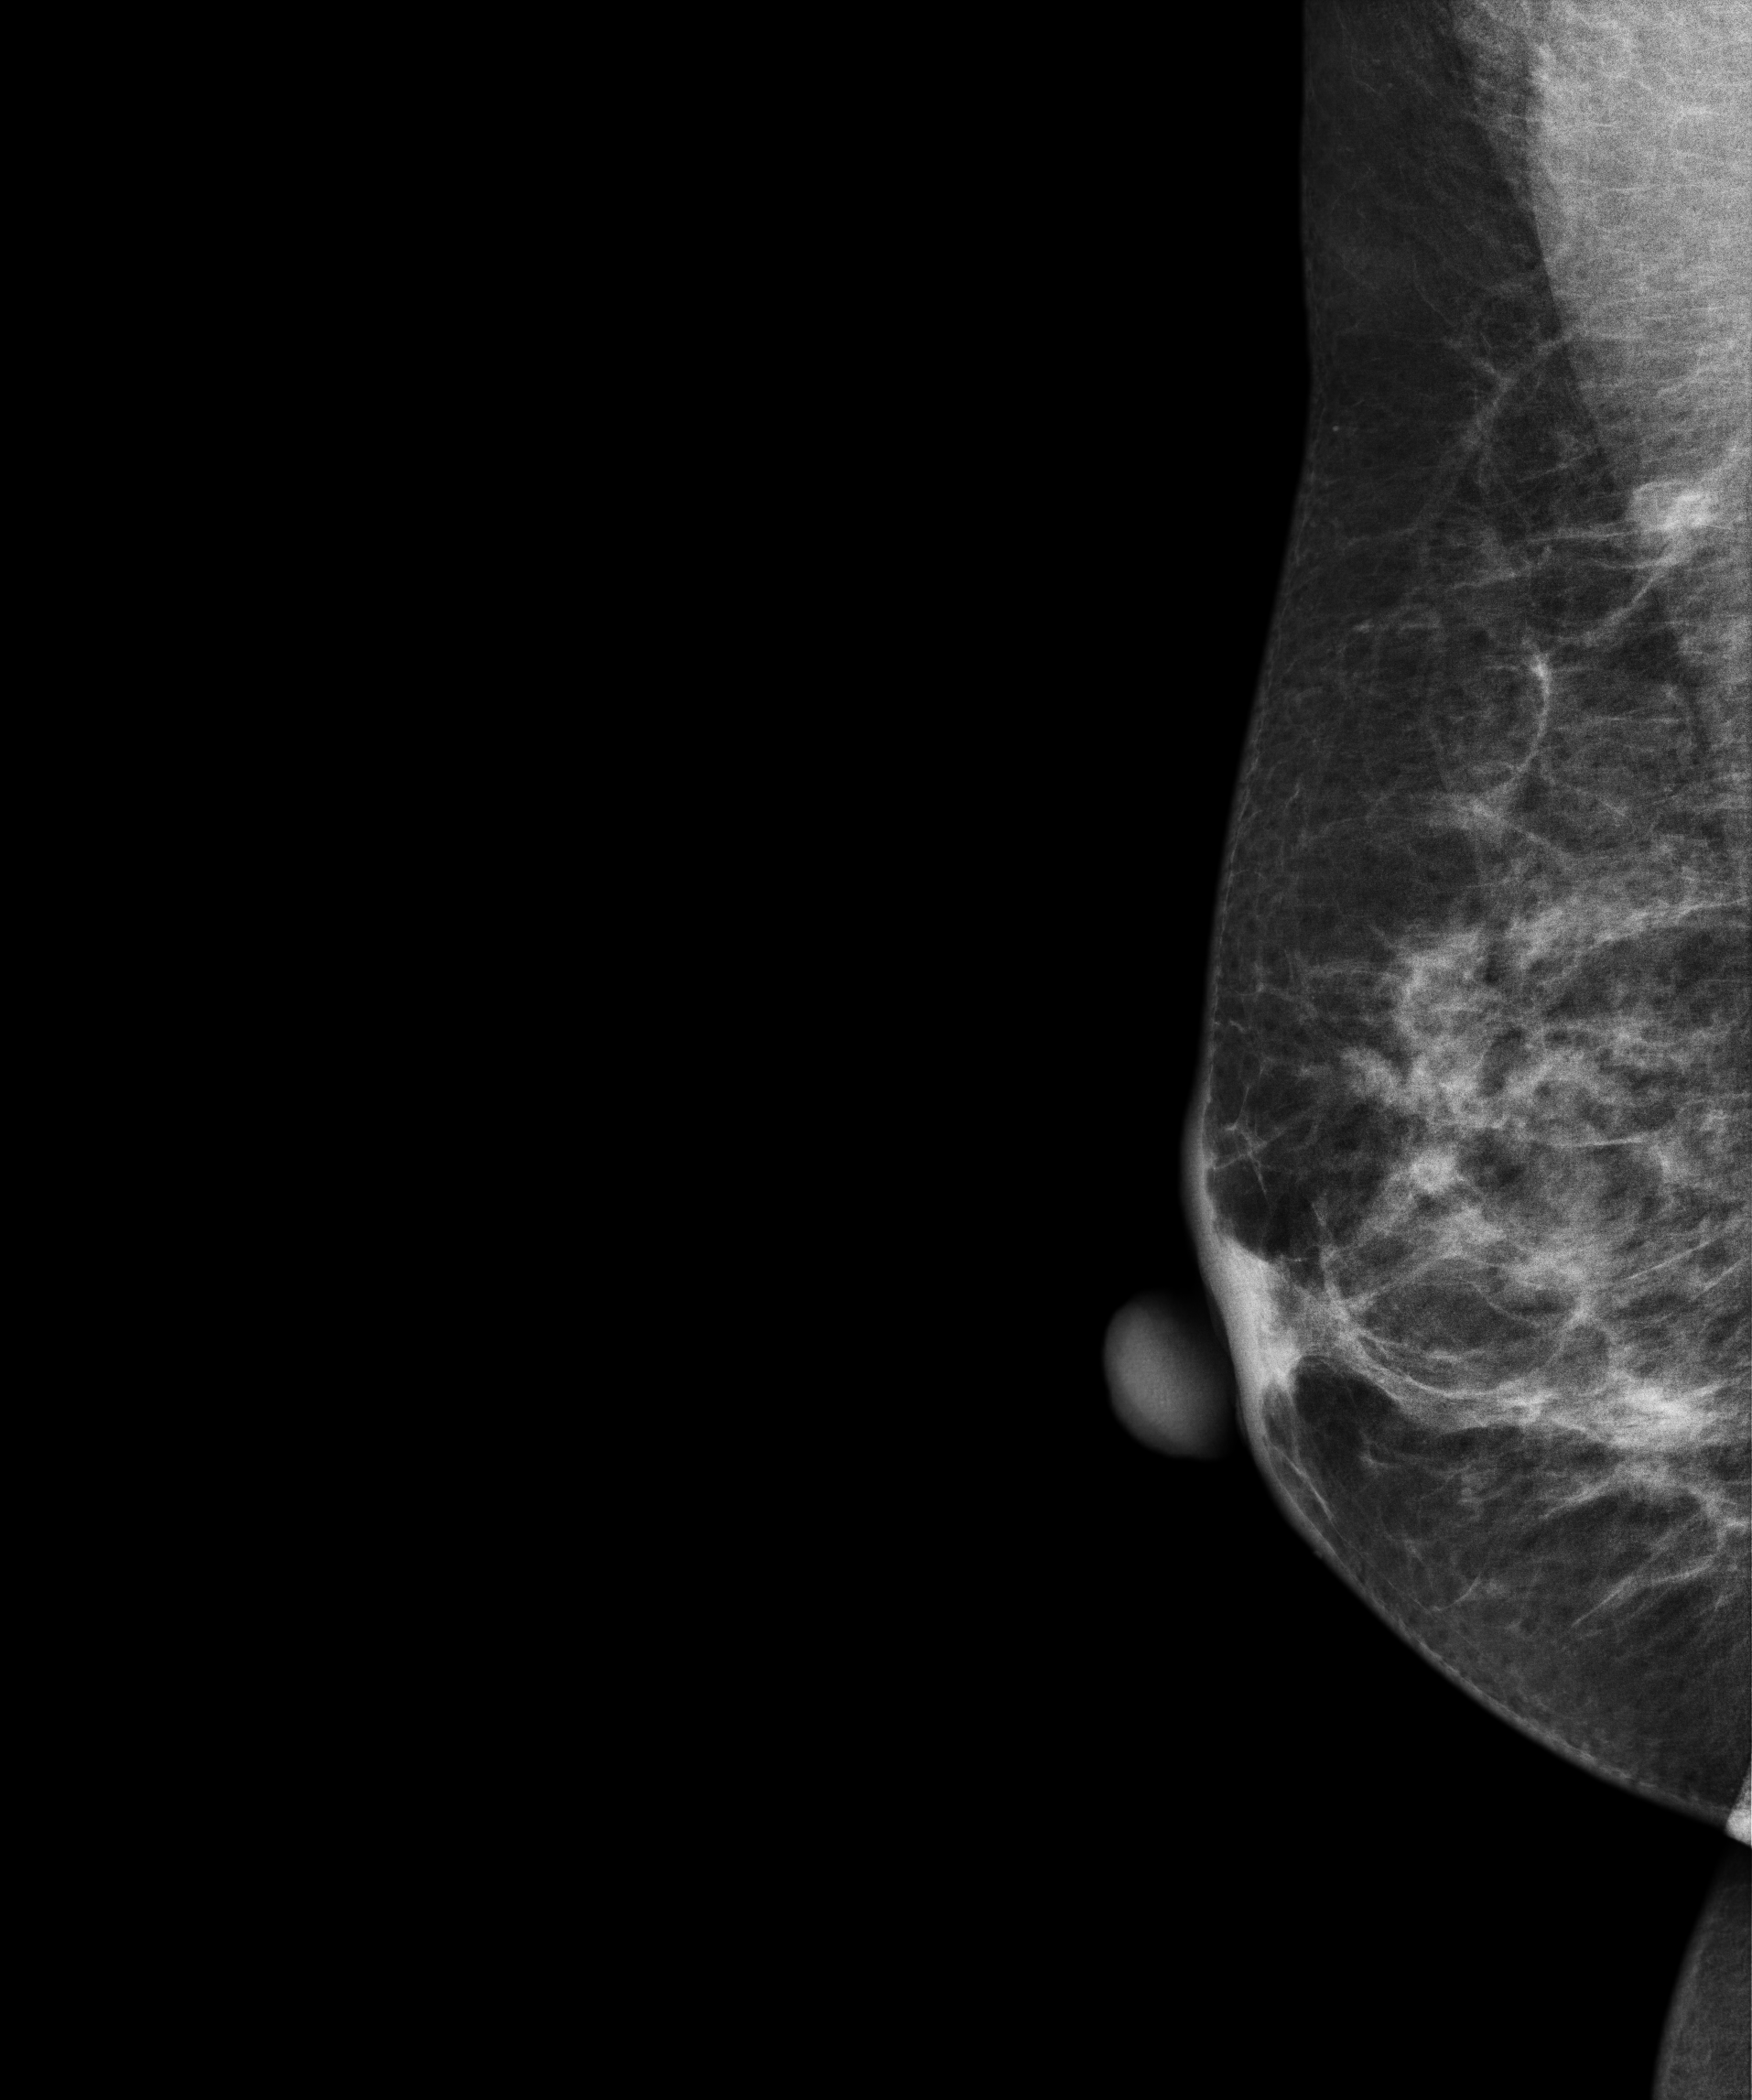
Mammogram, right breast, medio-lateral oblique view. 44 y/o patient.
This breast has a mass, pathology-confirmed malignant. Molecular subtype: luminal B.